Mammogram — right cranio-caudal. 45 y/o patient.
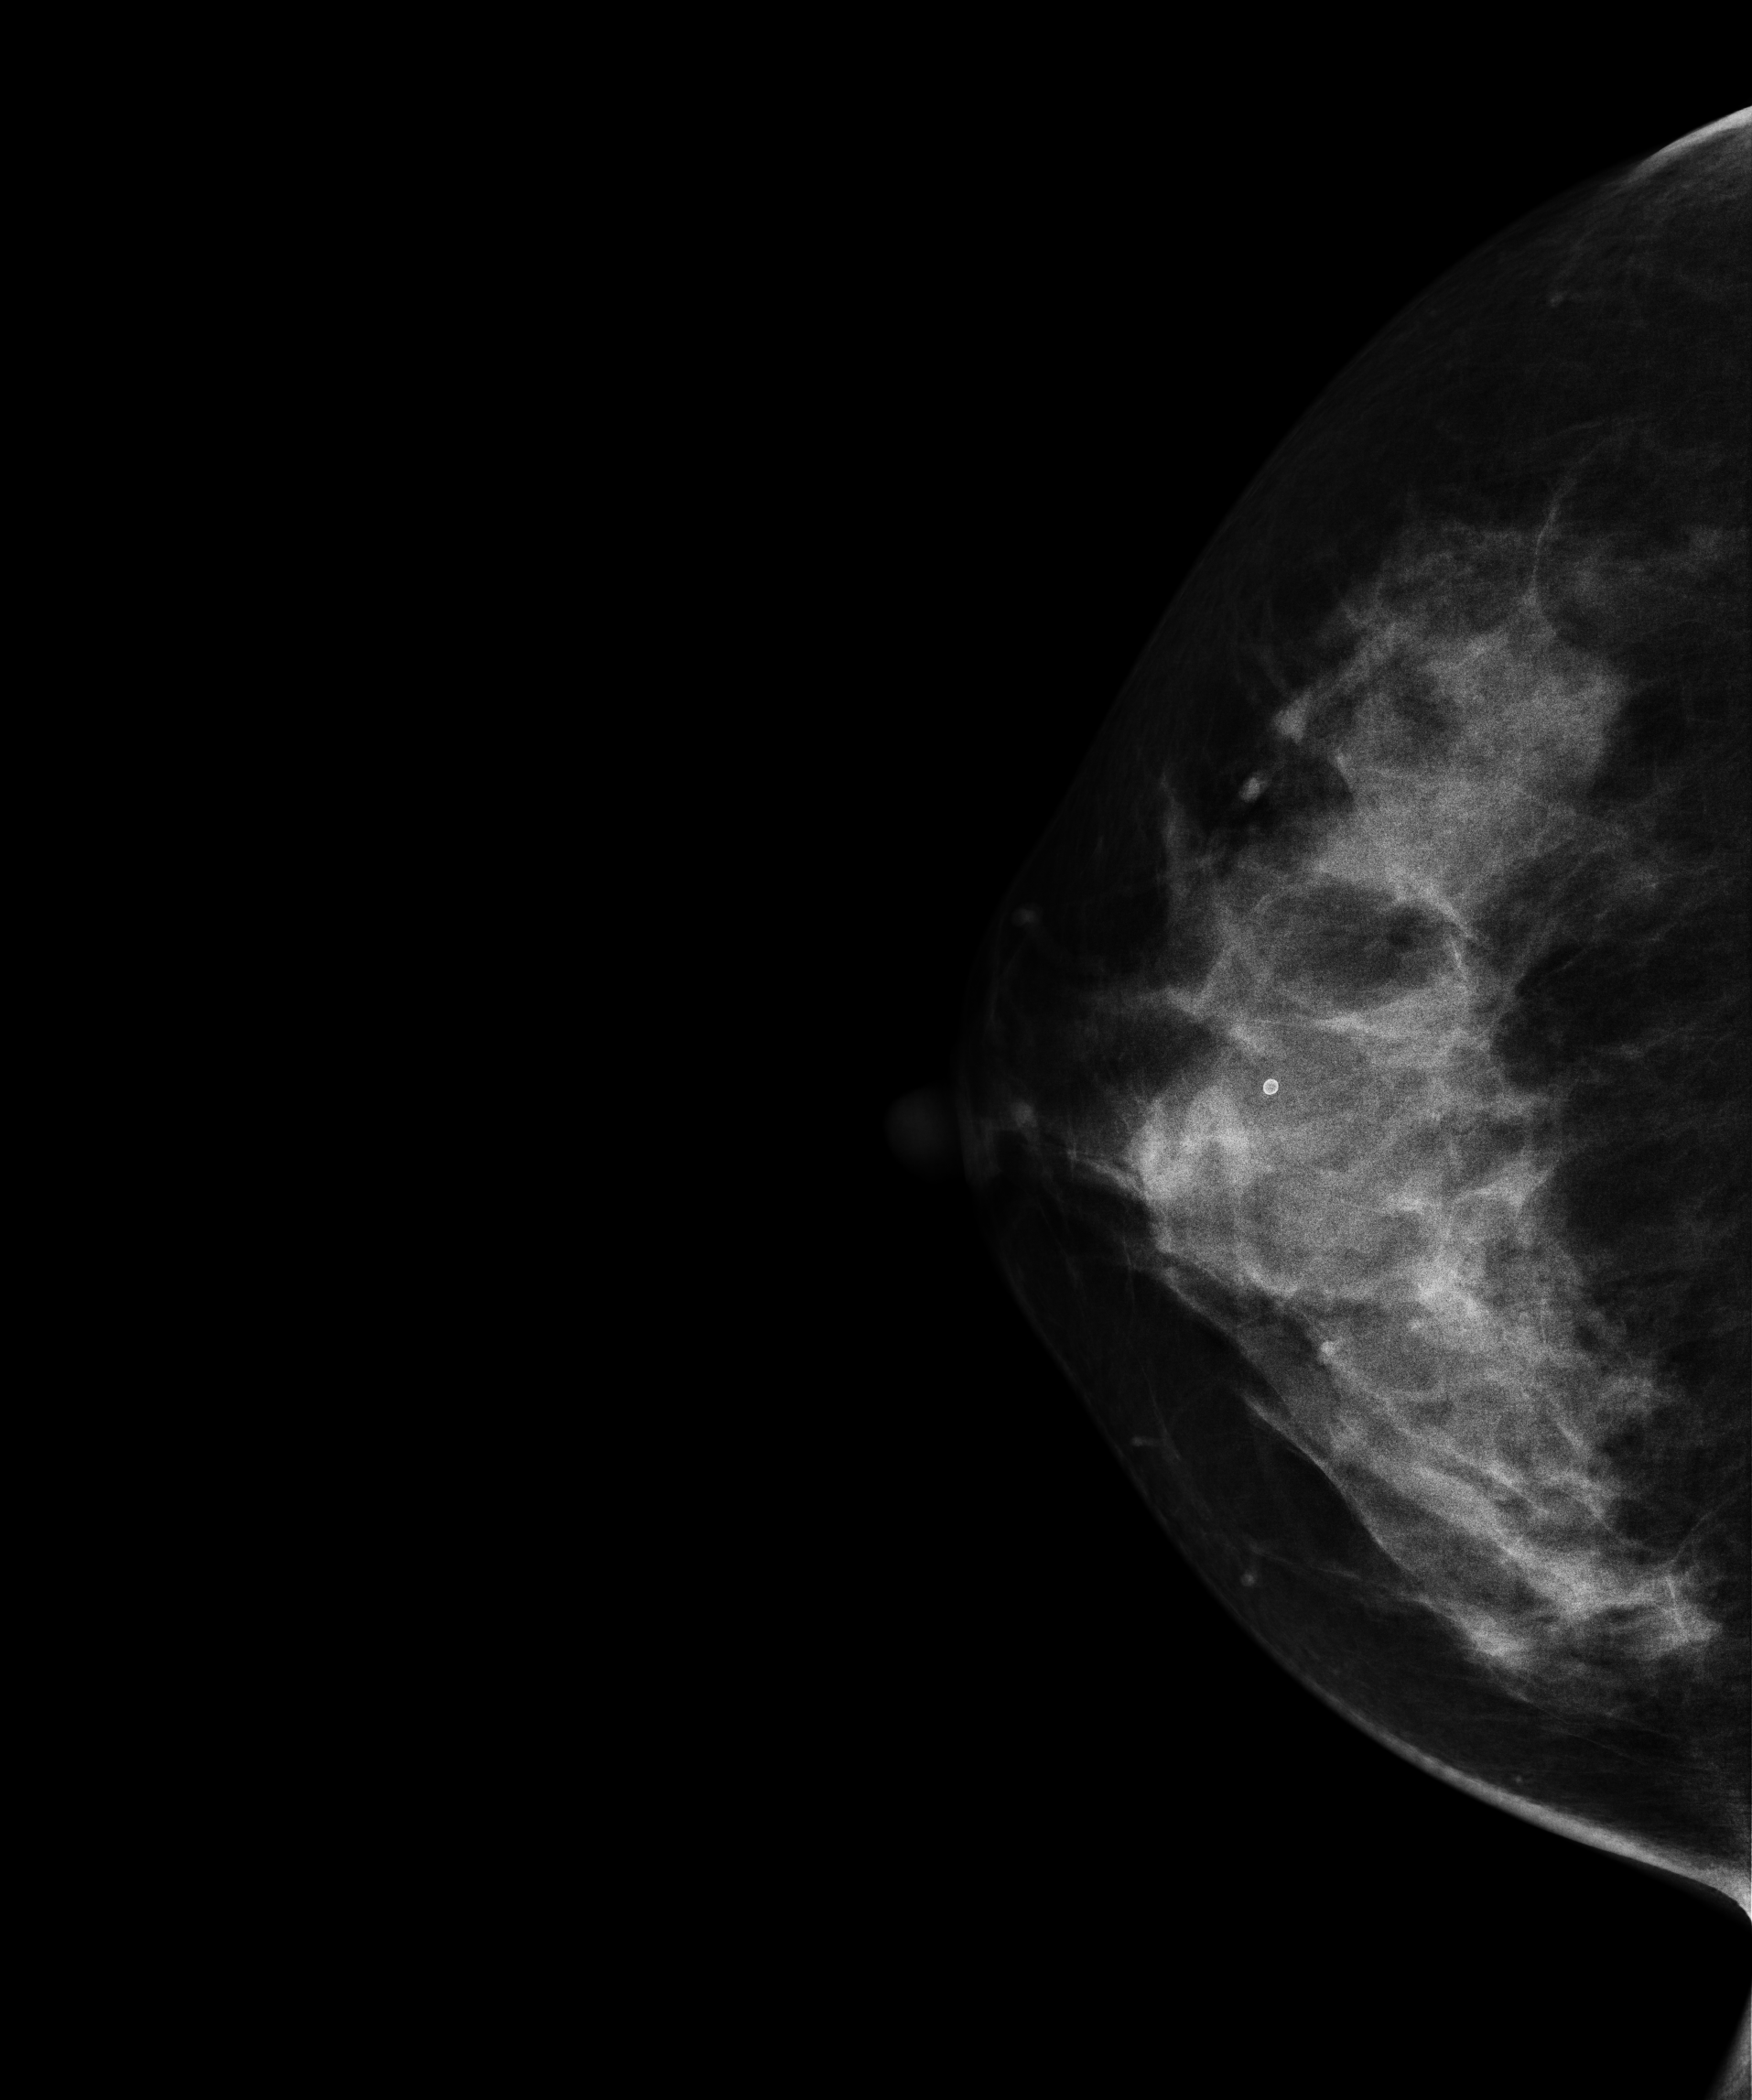
This breast has a mass, pathology-confirmed malignant. Molecular subtype: luminal A.